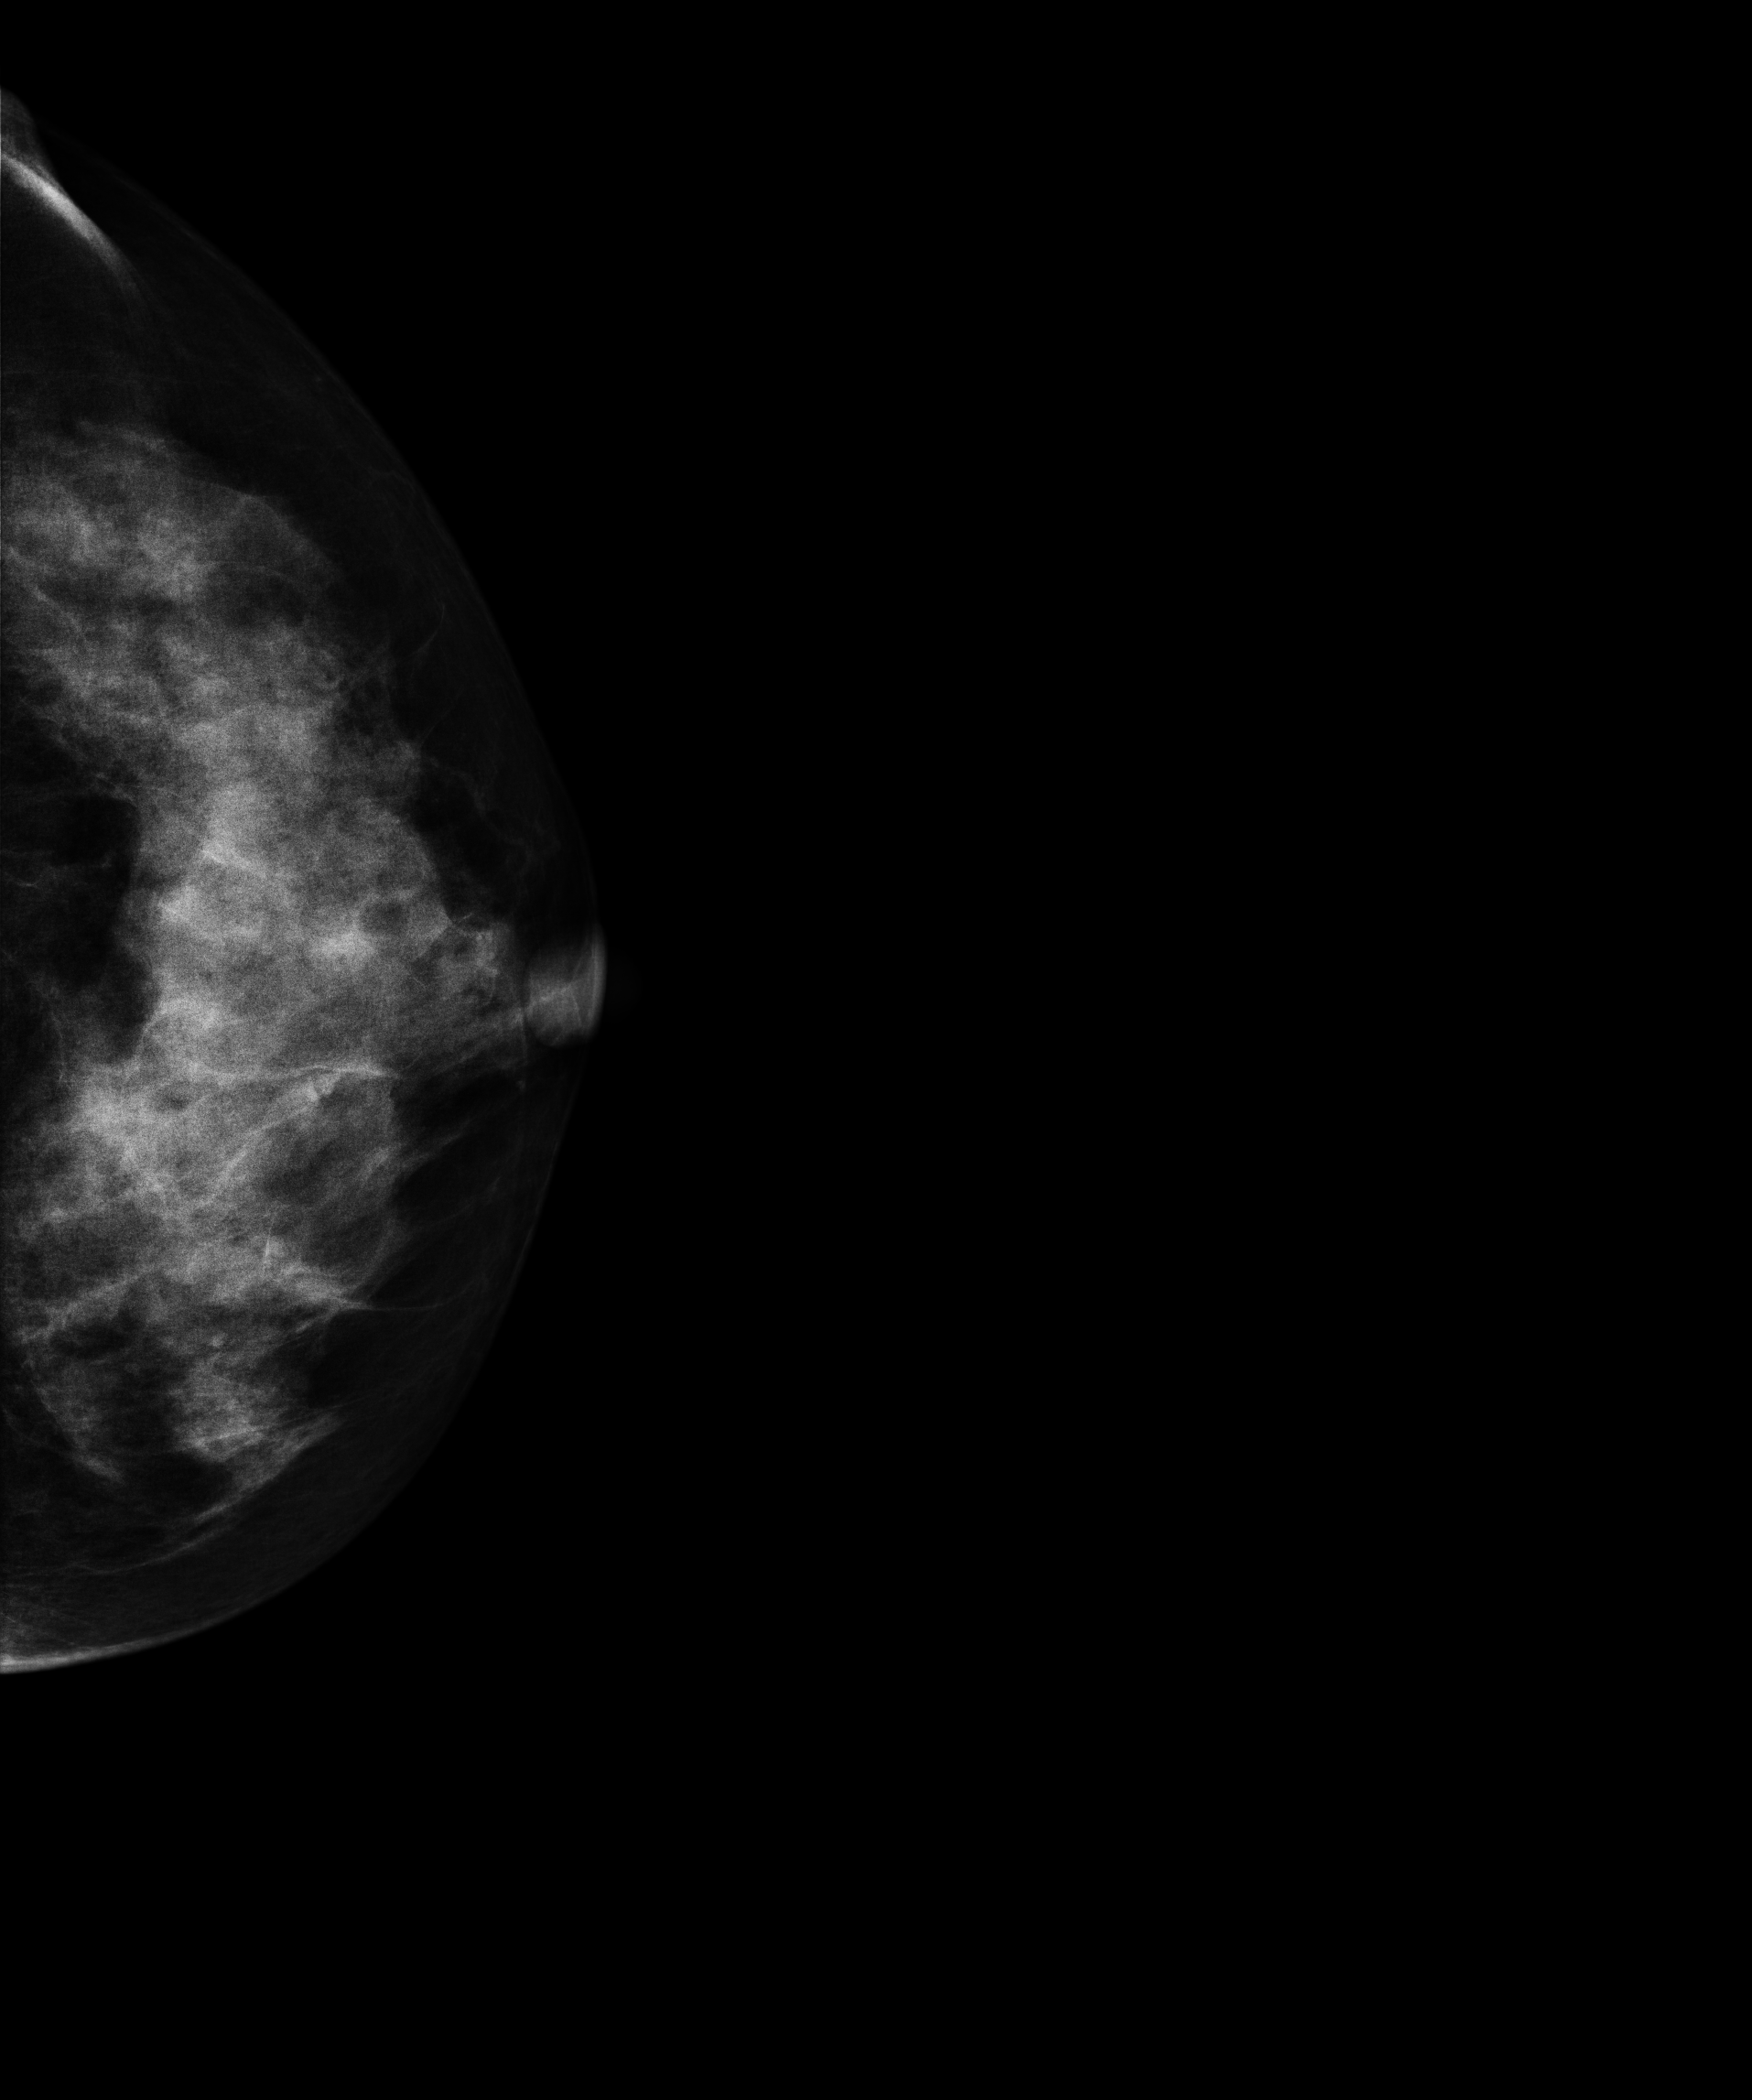
Mammogram, left breast, cranio-caudal view. 38 y/o patient.
This breast has a mass, biopsy-proven malignant.